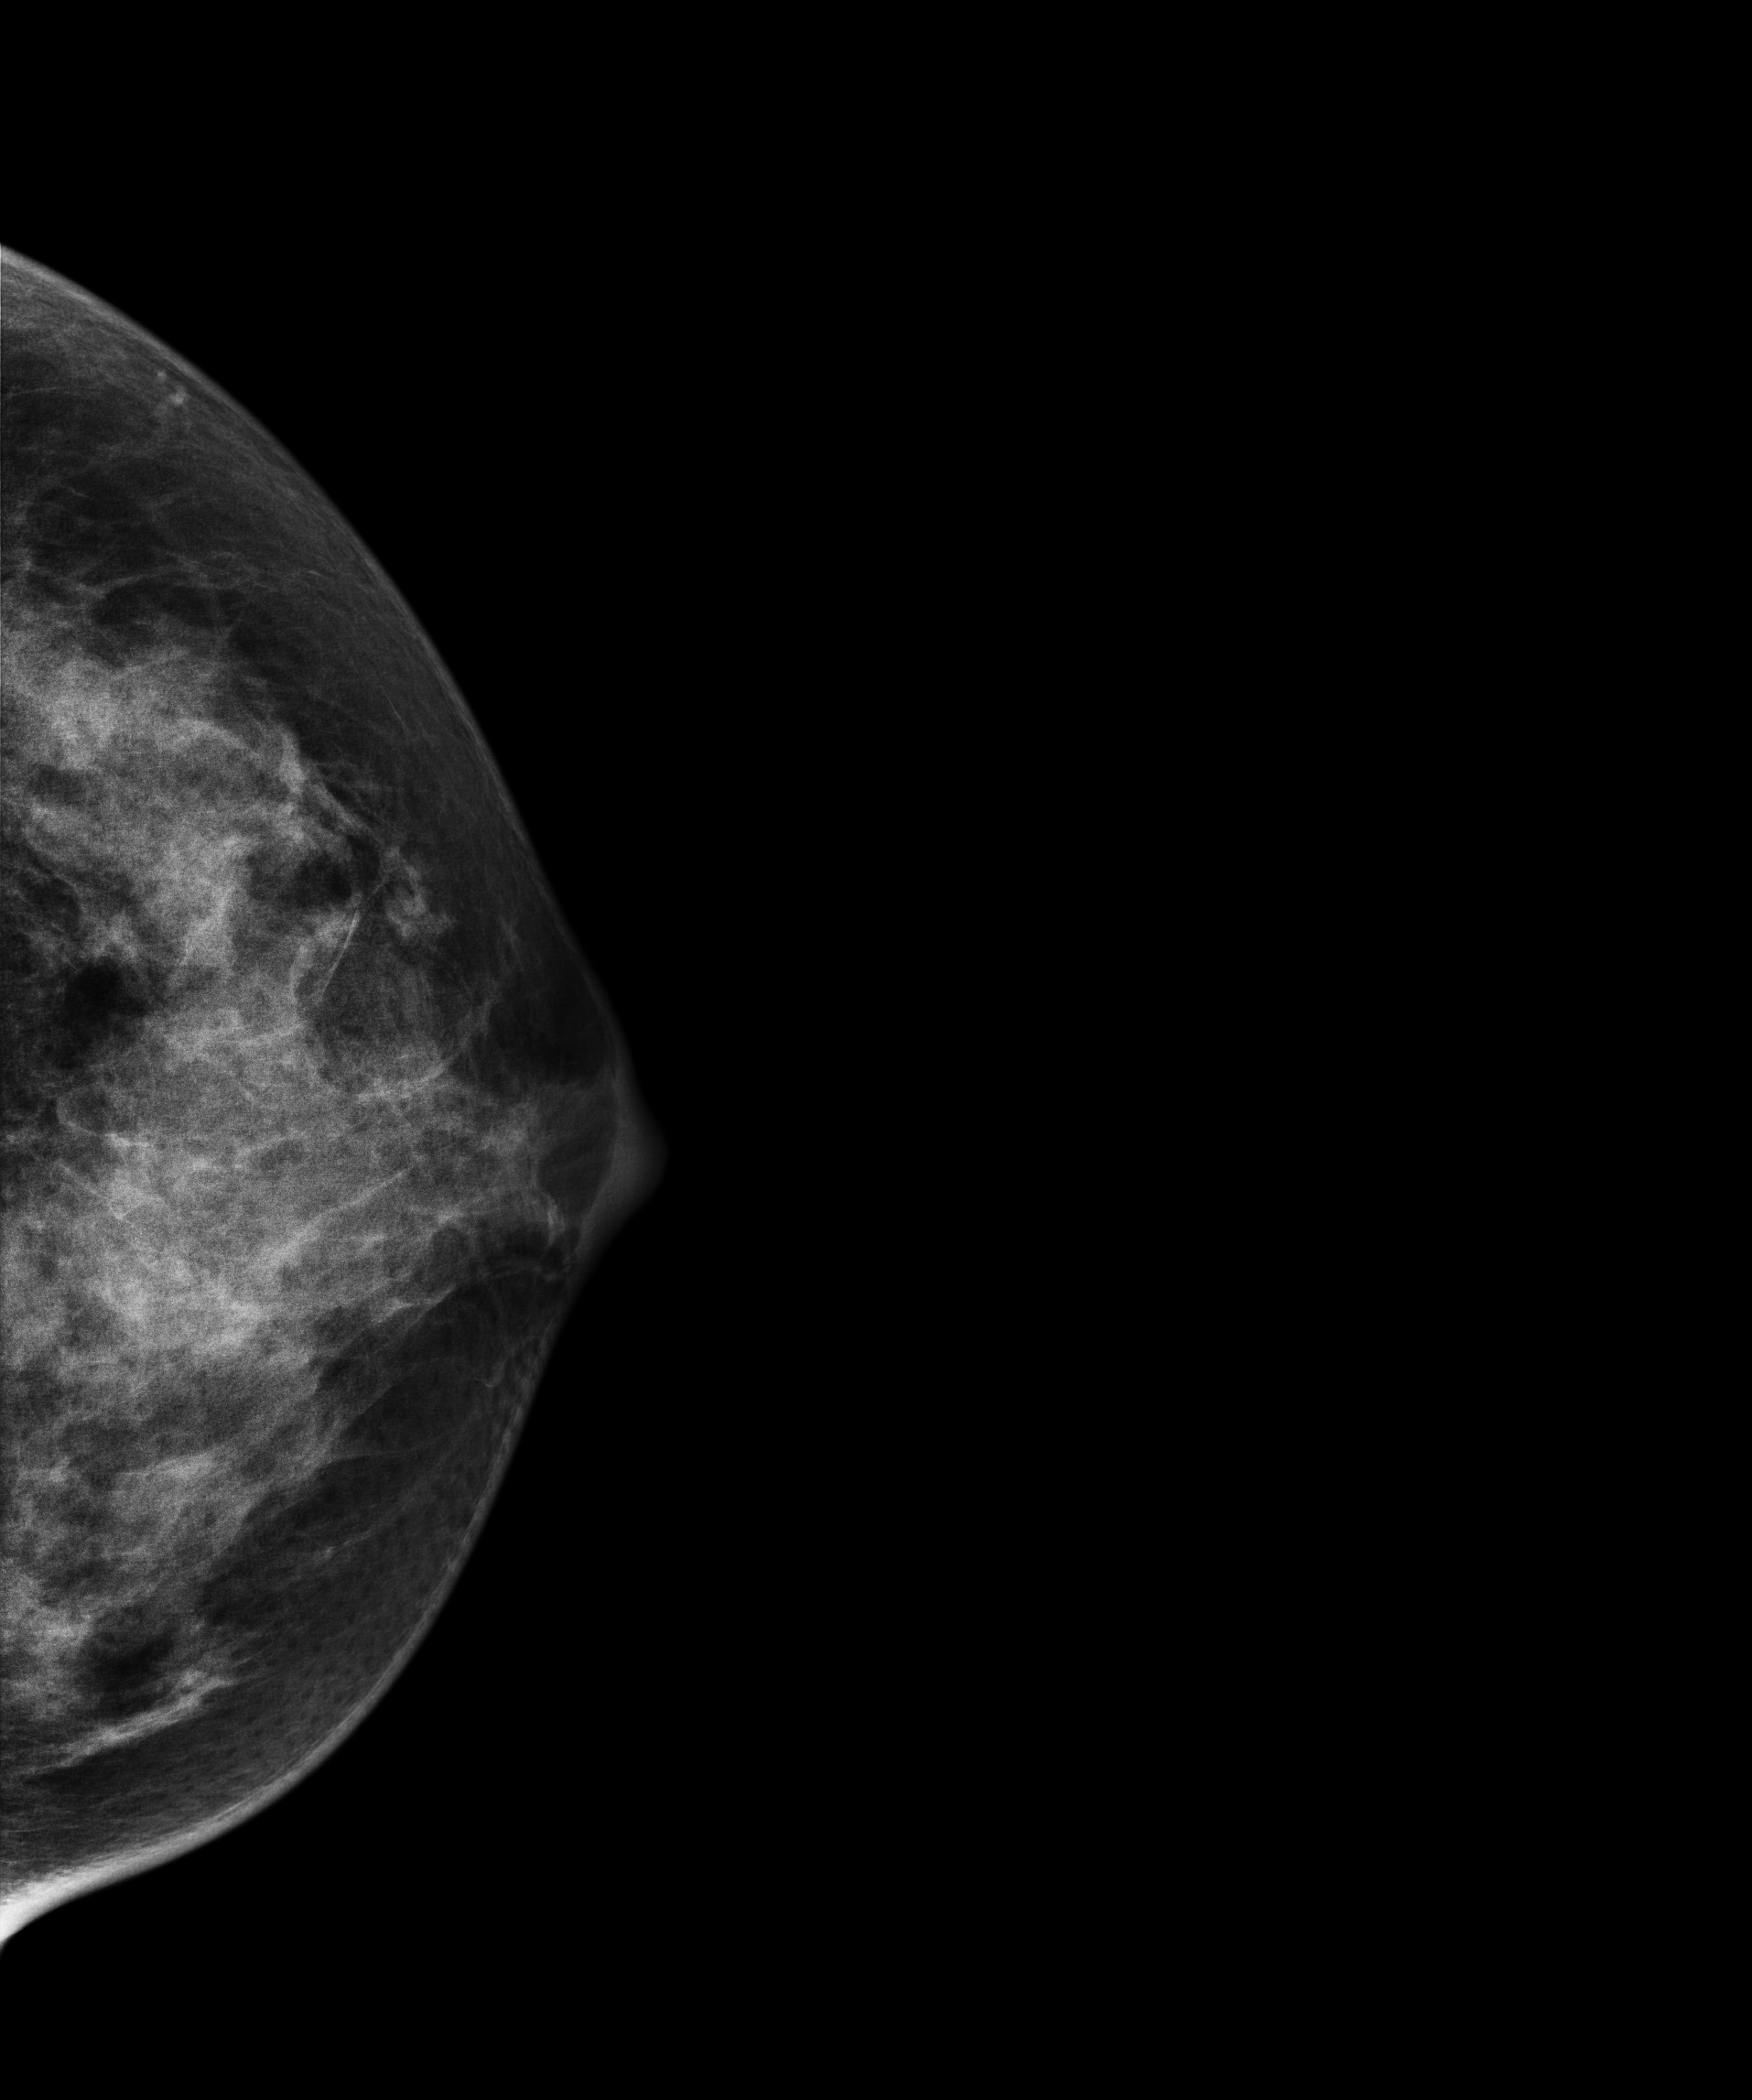
Digital mammography. Left breast, CC projection. 32-year-old patient.
This breast has a mass, biopsy-proven malignant. Molecular subtype: triple-negative.